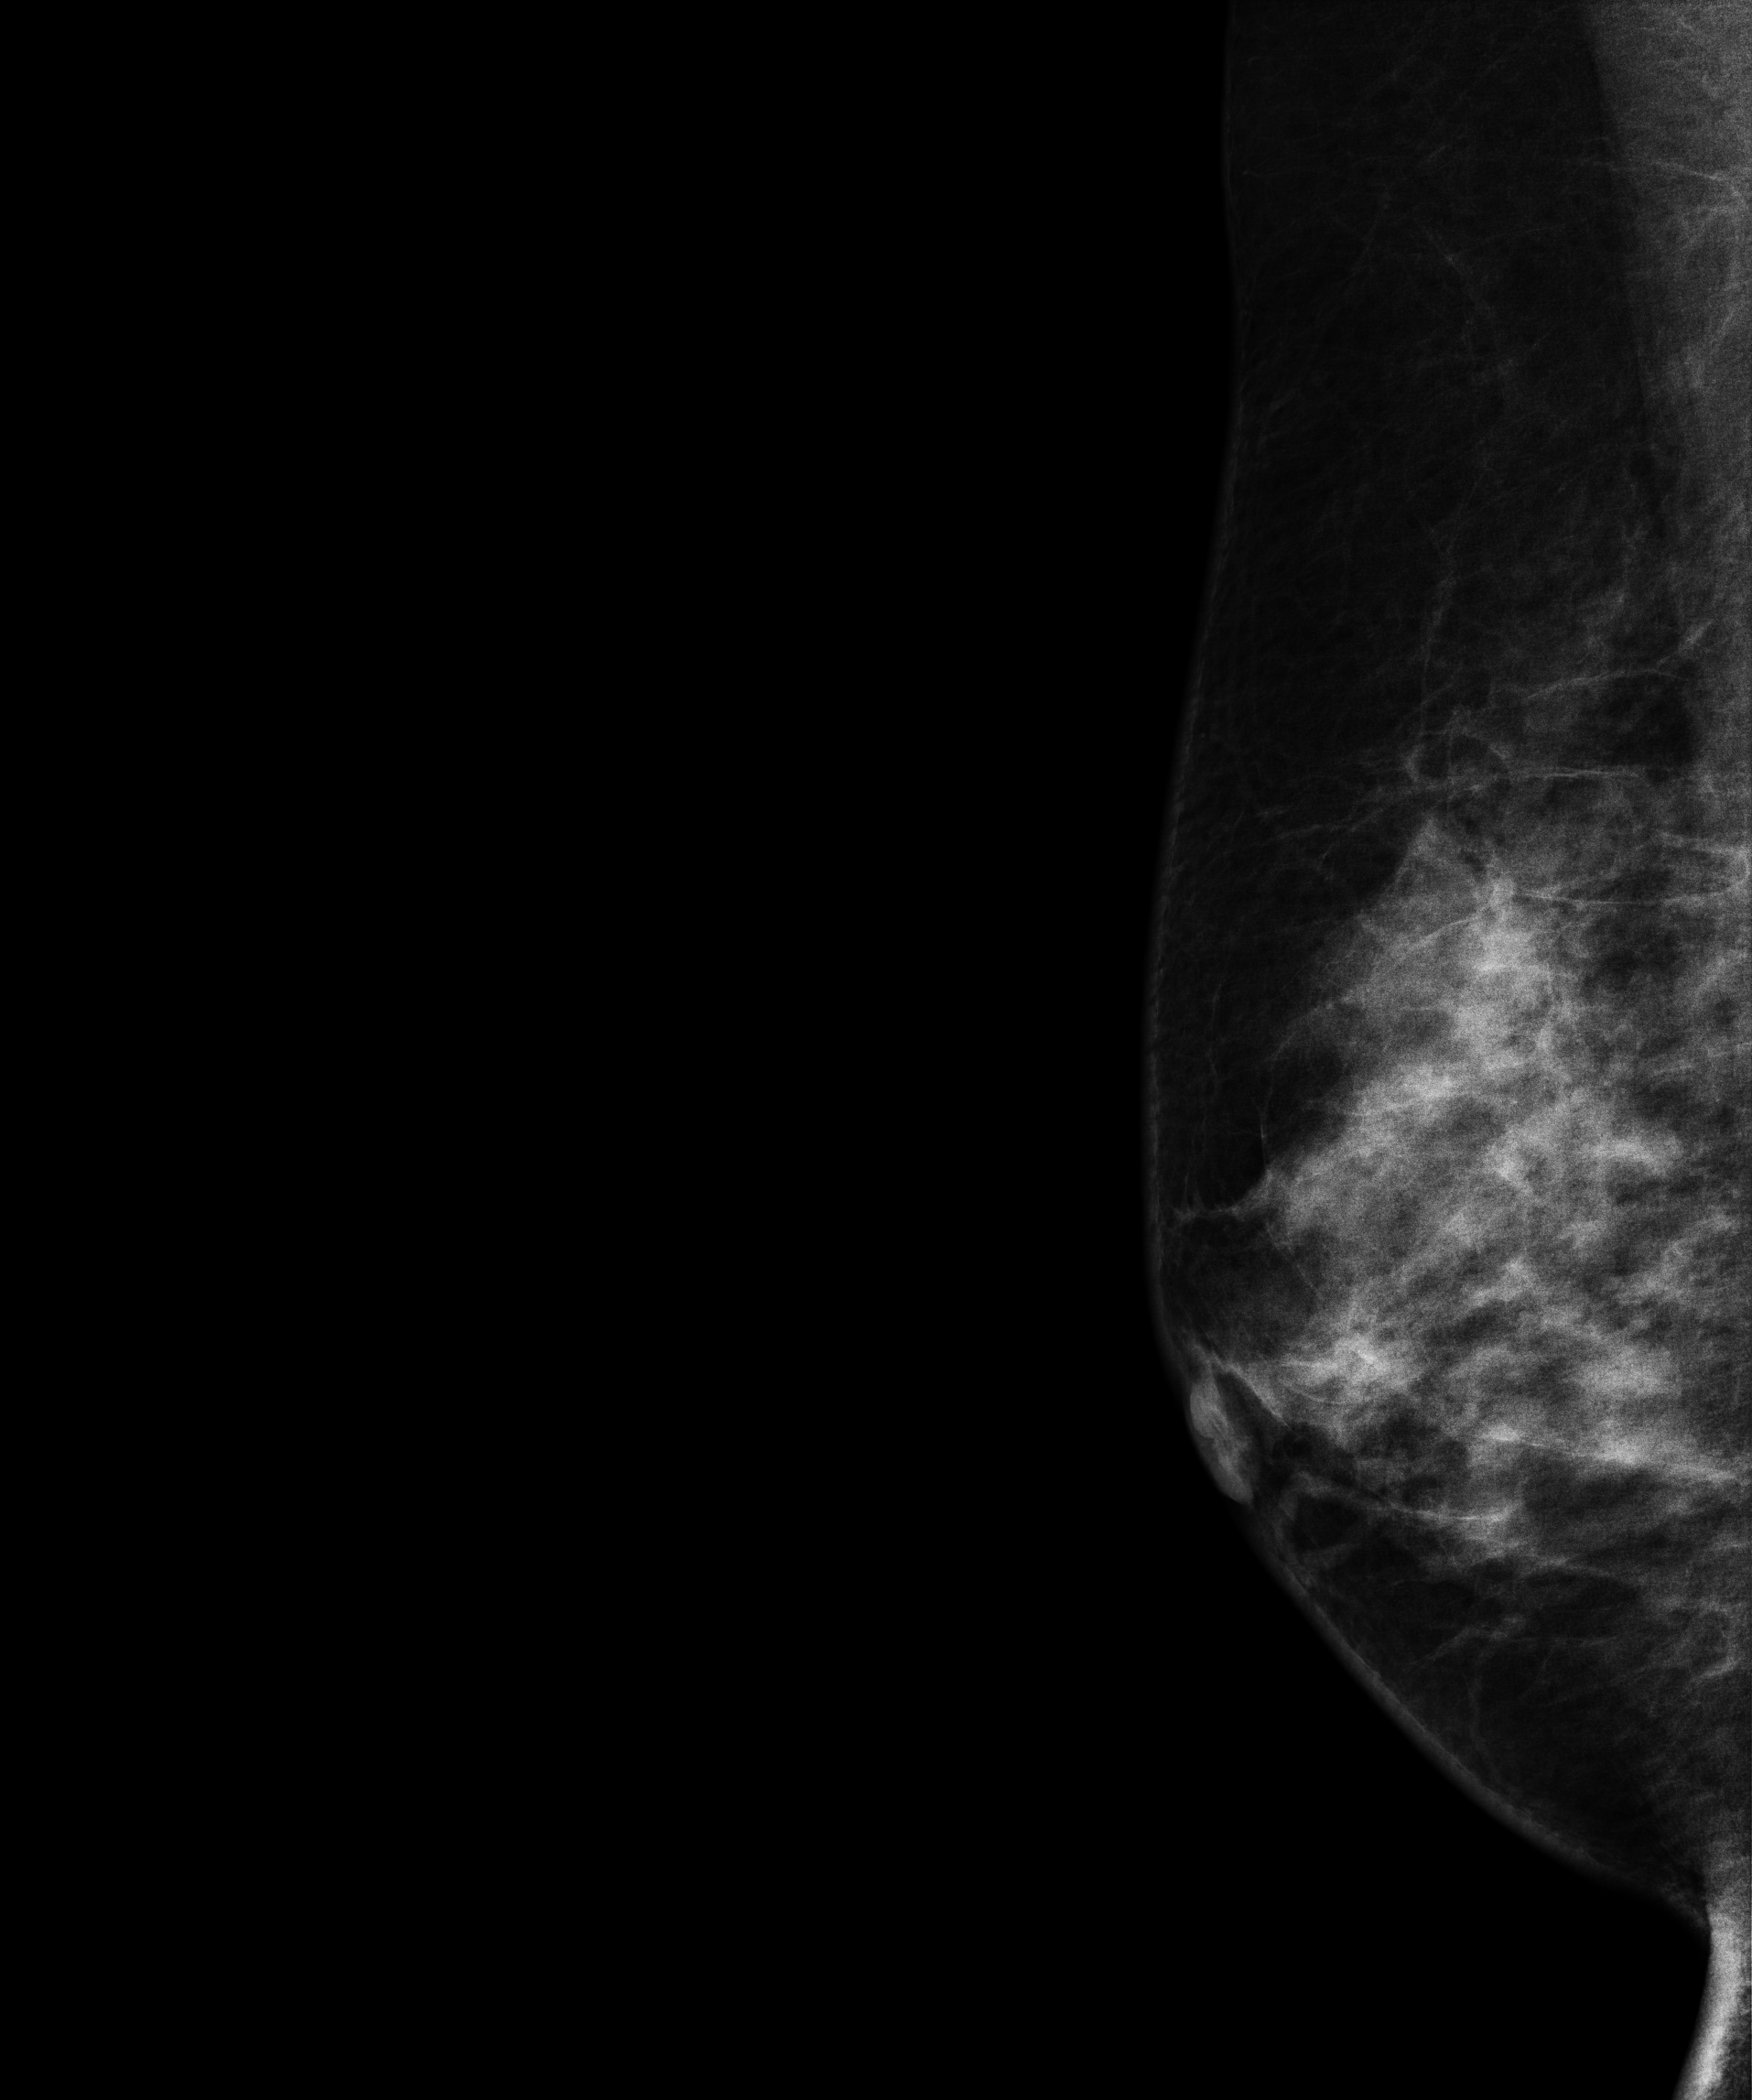
Mammogram, right breast, medio-lateral oblique view. 52-year-old patient.
Contralateral breast — no documented abnormality on this side.